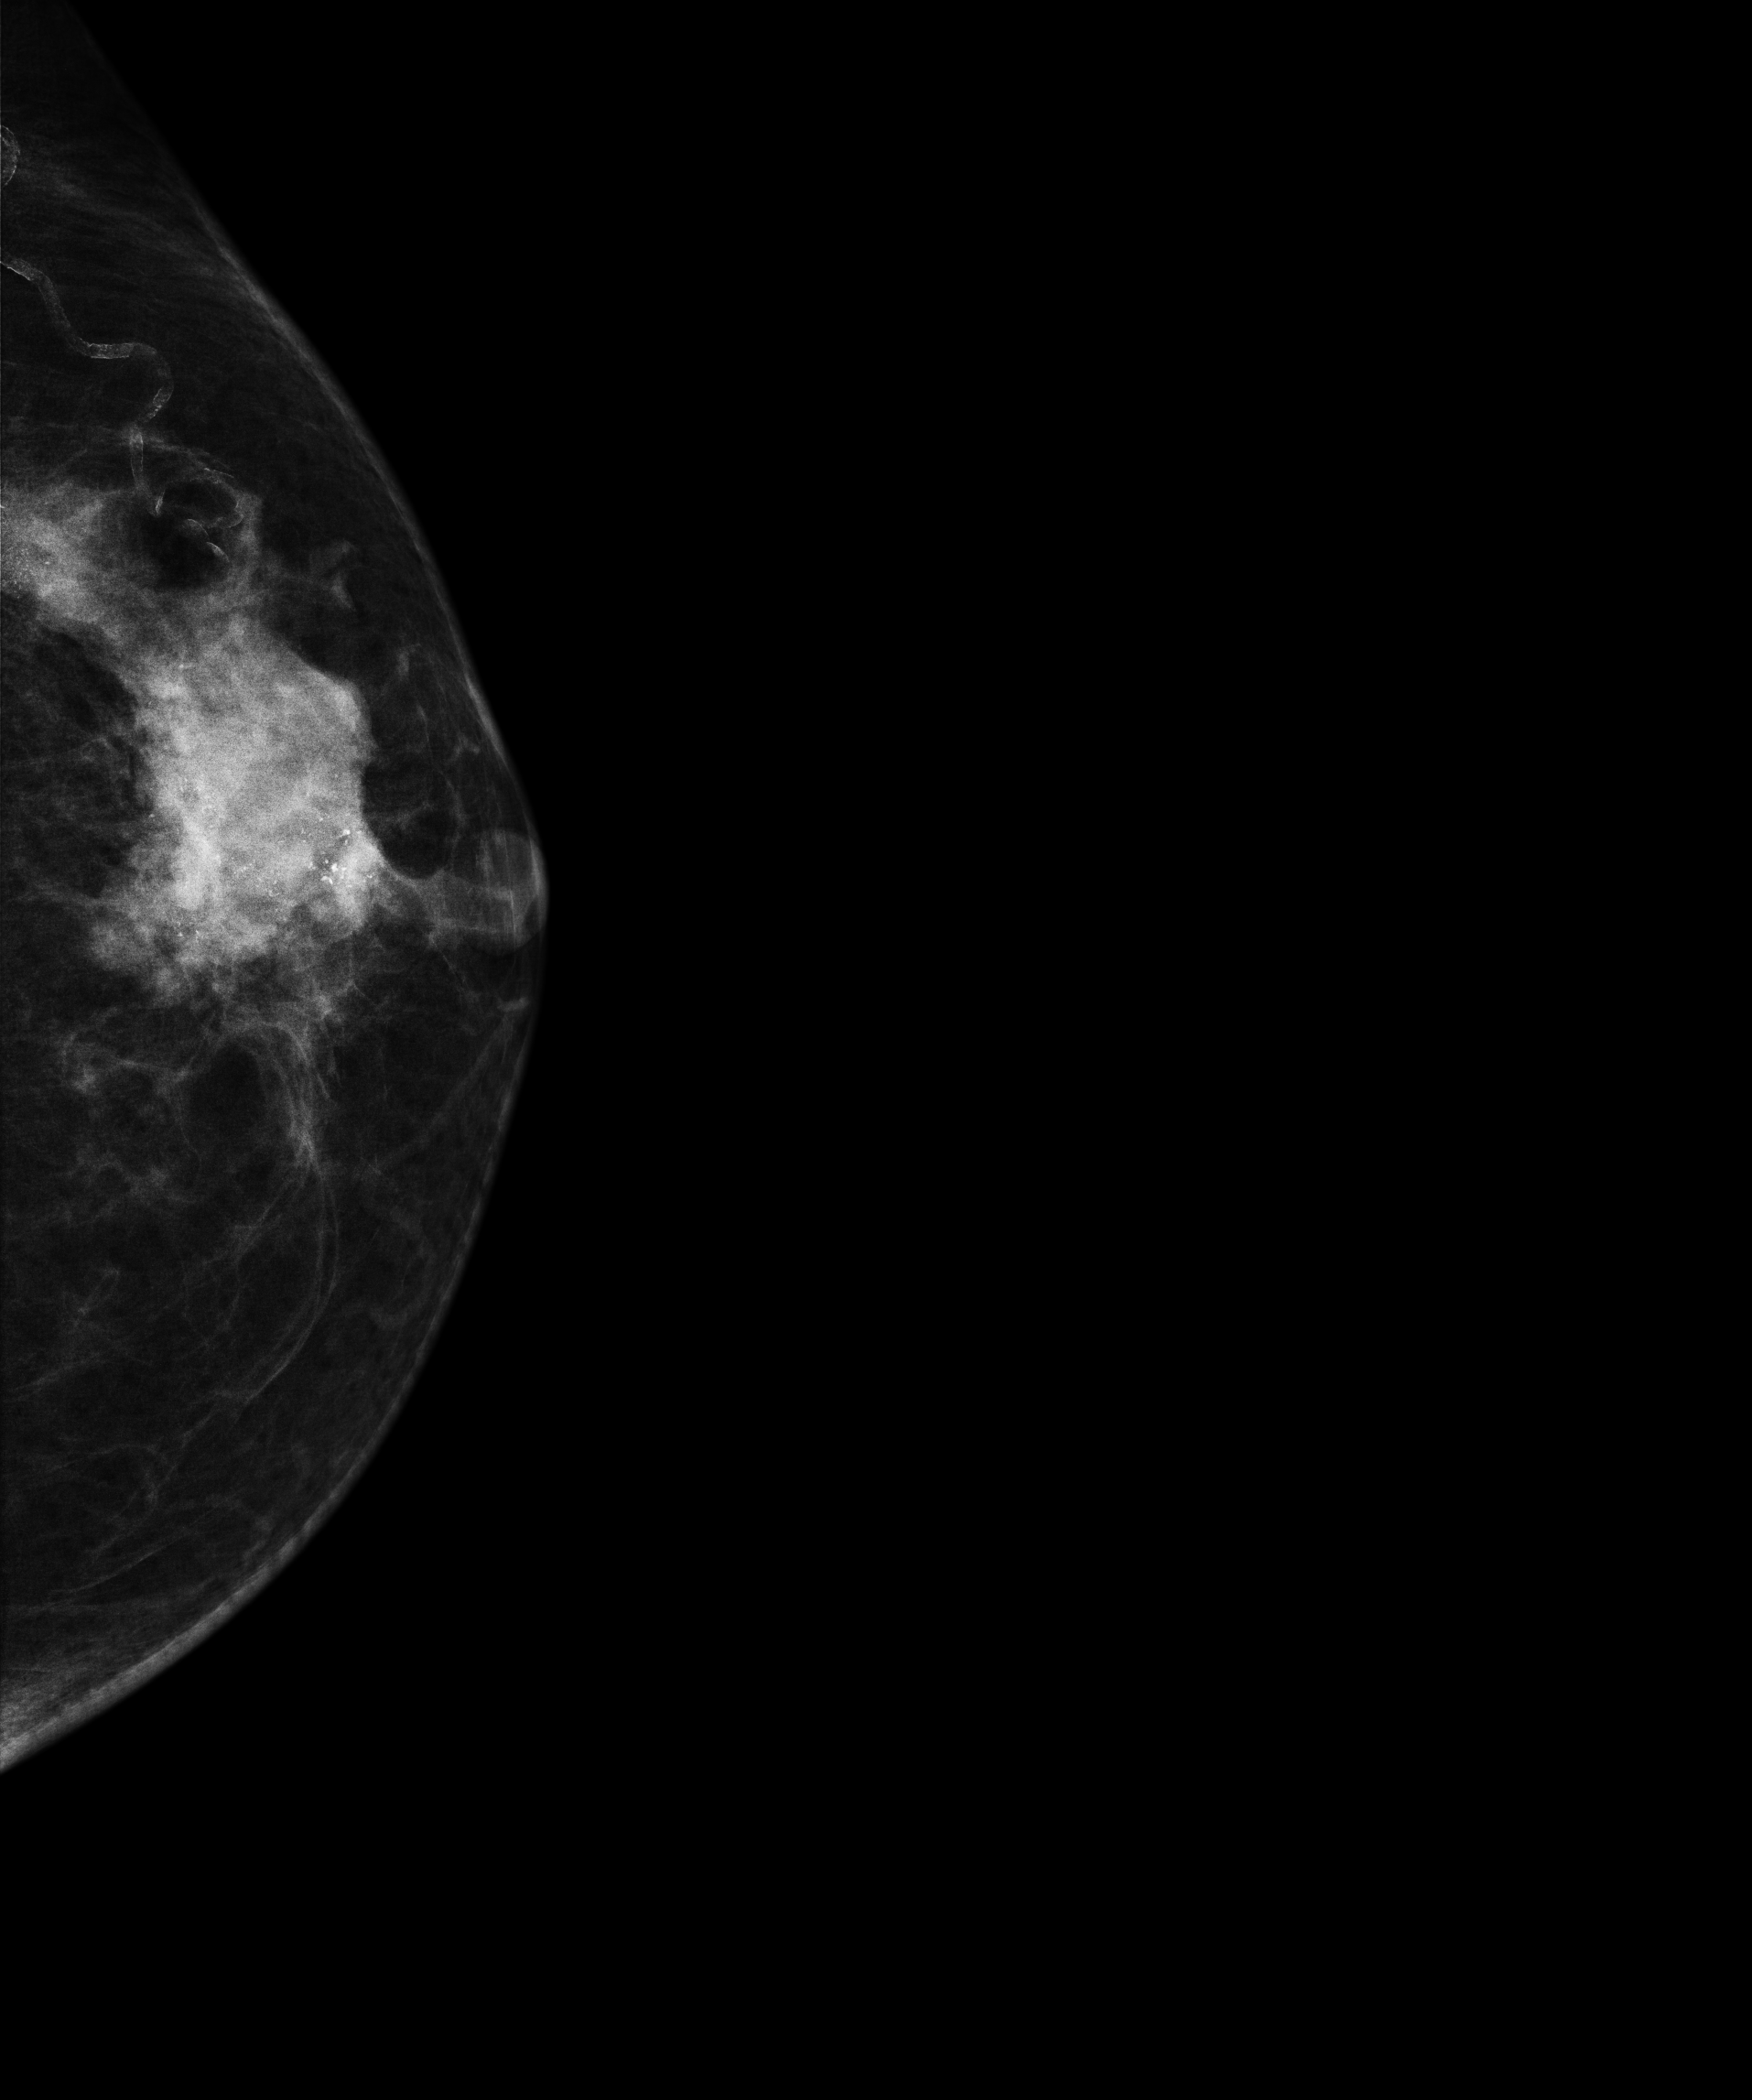
CC mammogram of the left breast. 64 y/o patient.
This breast has a mass and calcifications, pathology-confirmed malignant. Molecular subtype: luminal A.